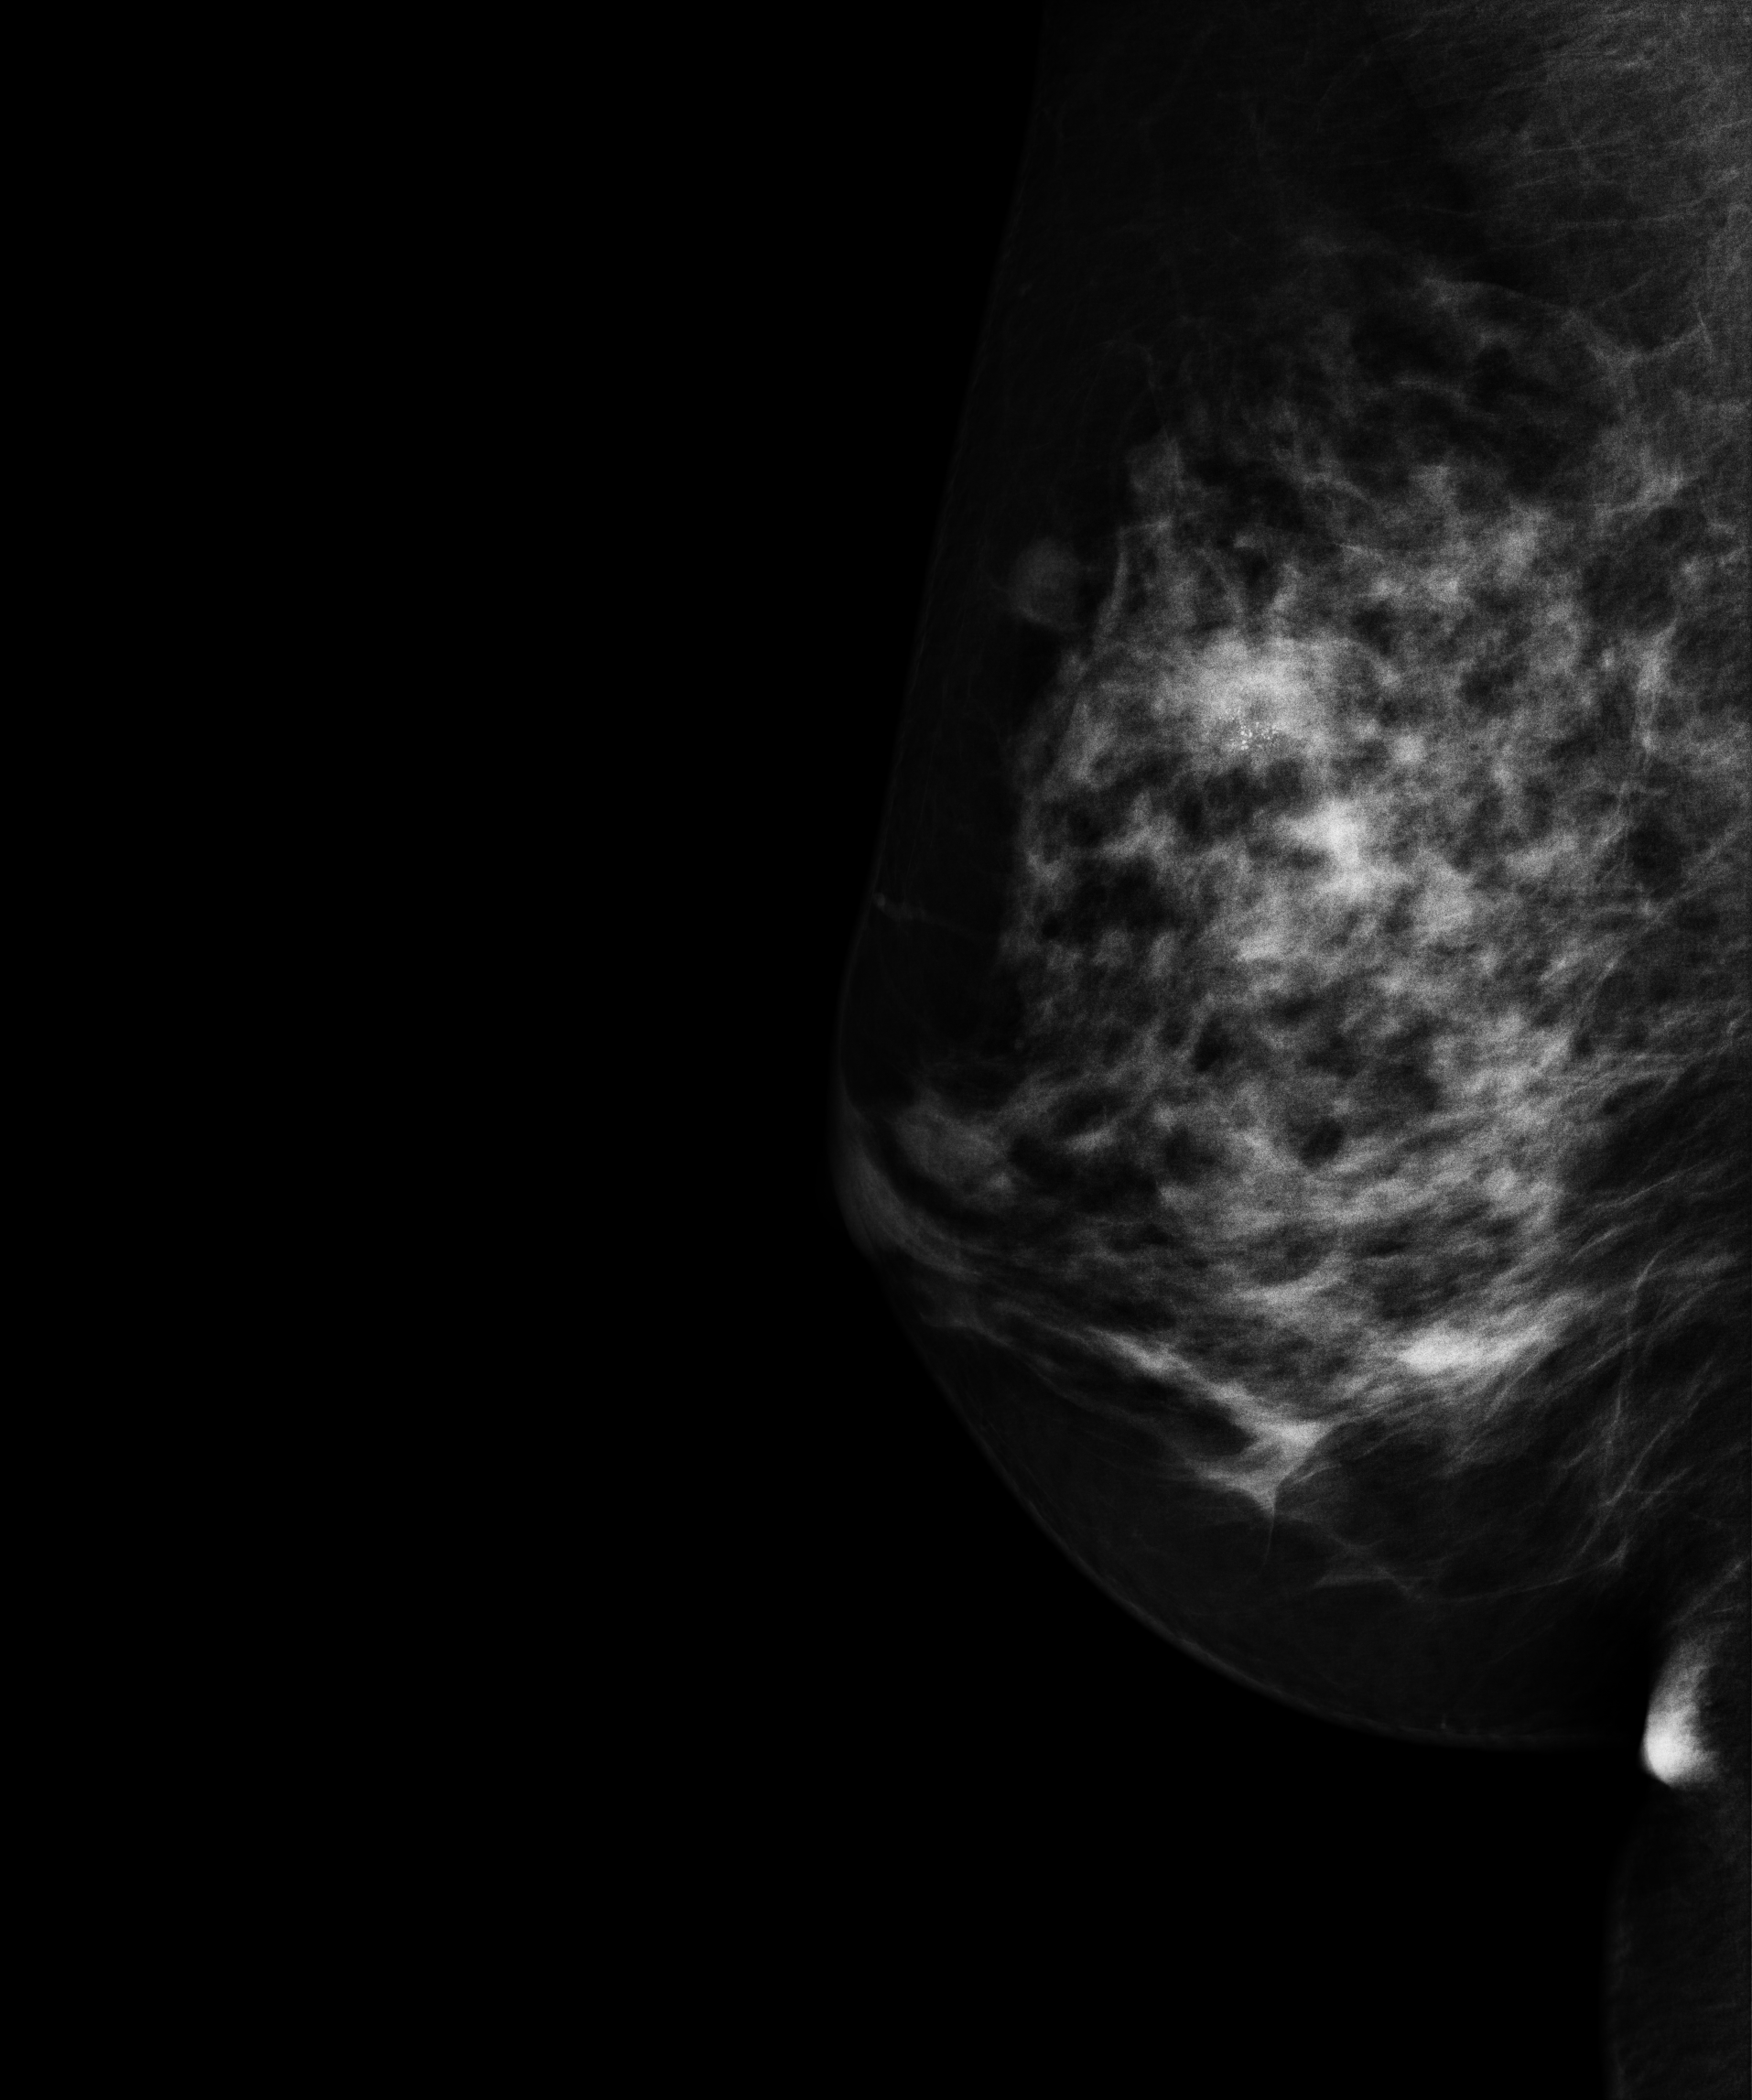
Right-breast mammogram, MLO. Patient age 50.
This breast has a mass and calcifications, biopsy-confirmed malignant.